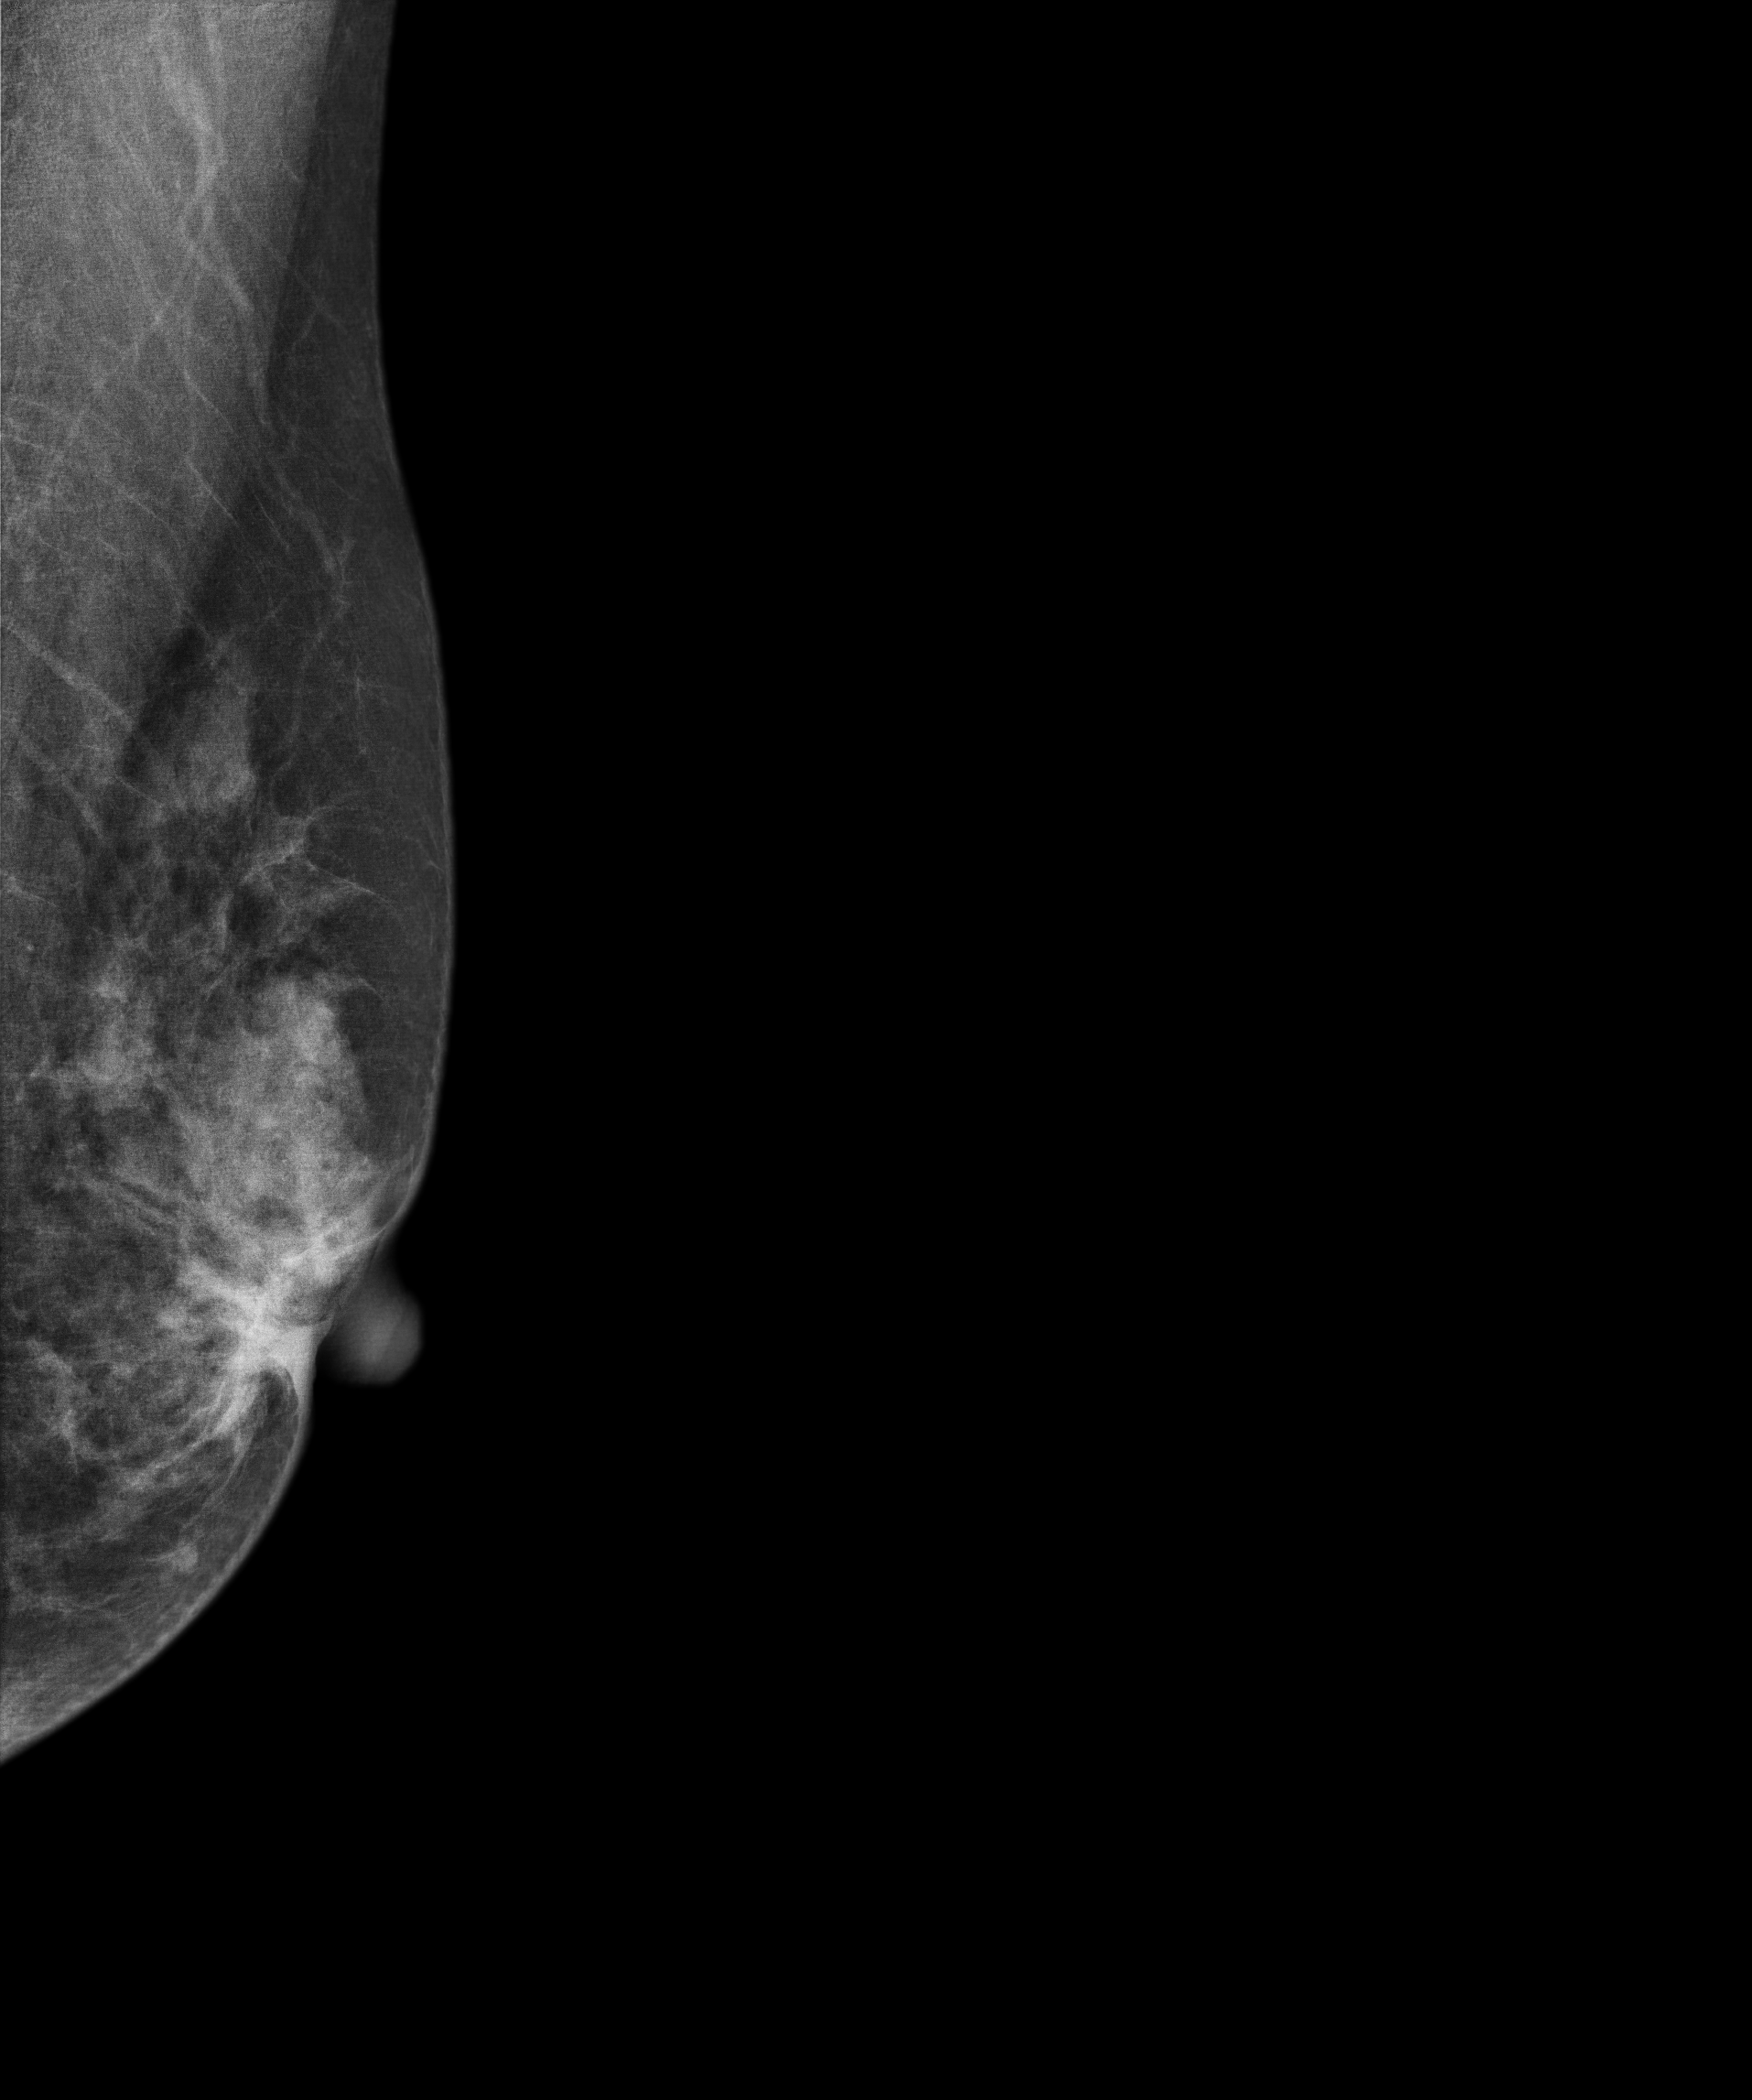
Digital mammography. Left breast, medio-lateral oblique projection. 54-year-old patient.
This breast has a mass, histologically confirmed malignant.